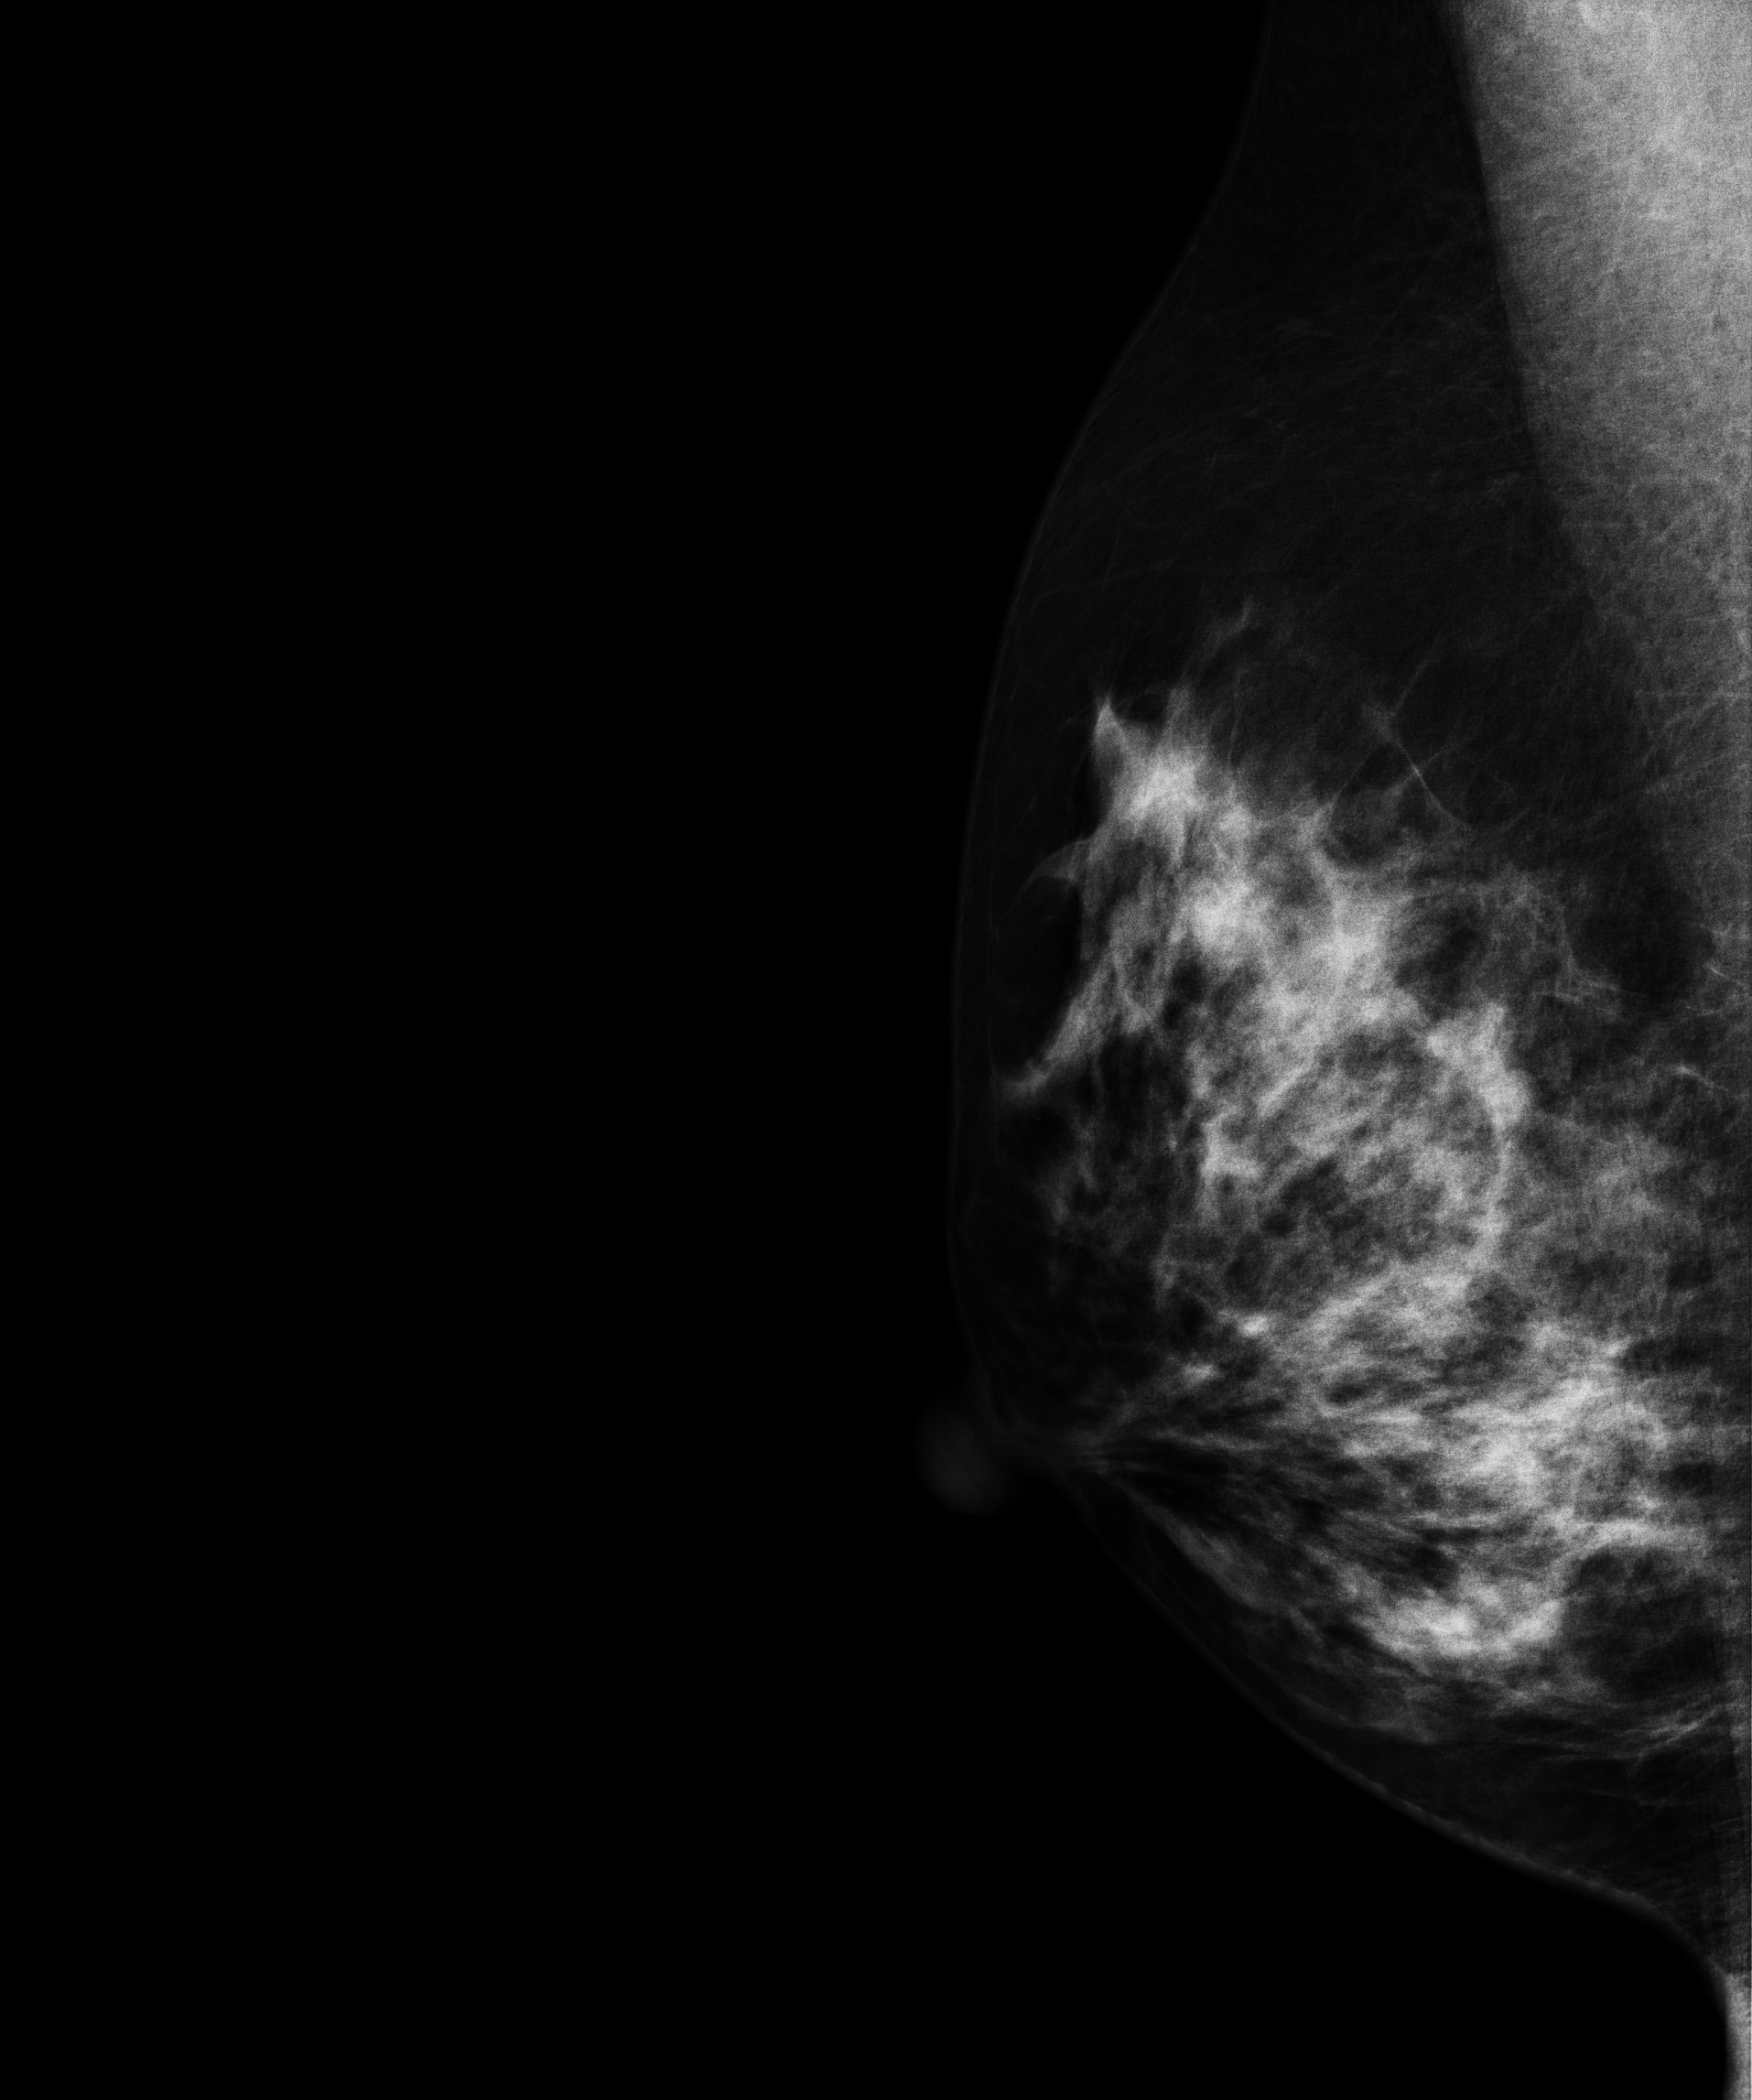
Medio-lateral oblique mammogram of the right breast. 38 y/o patient.
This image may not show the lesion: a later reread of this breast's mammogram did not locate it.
This breast has a mass, pathology-confirmed benign.